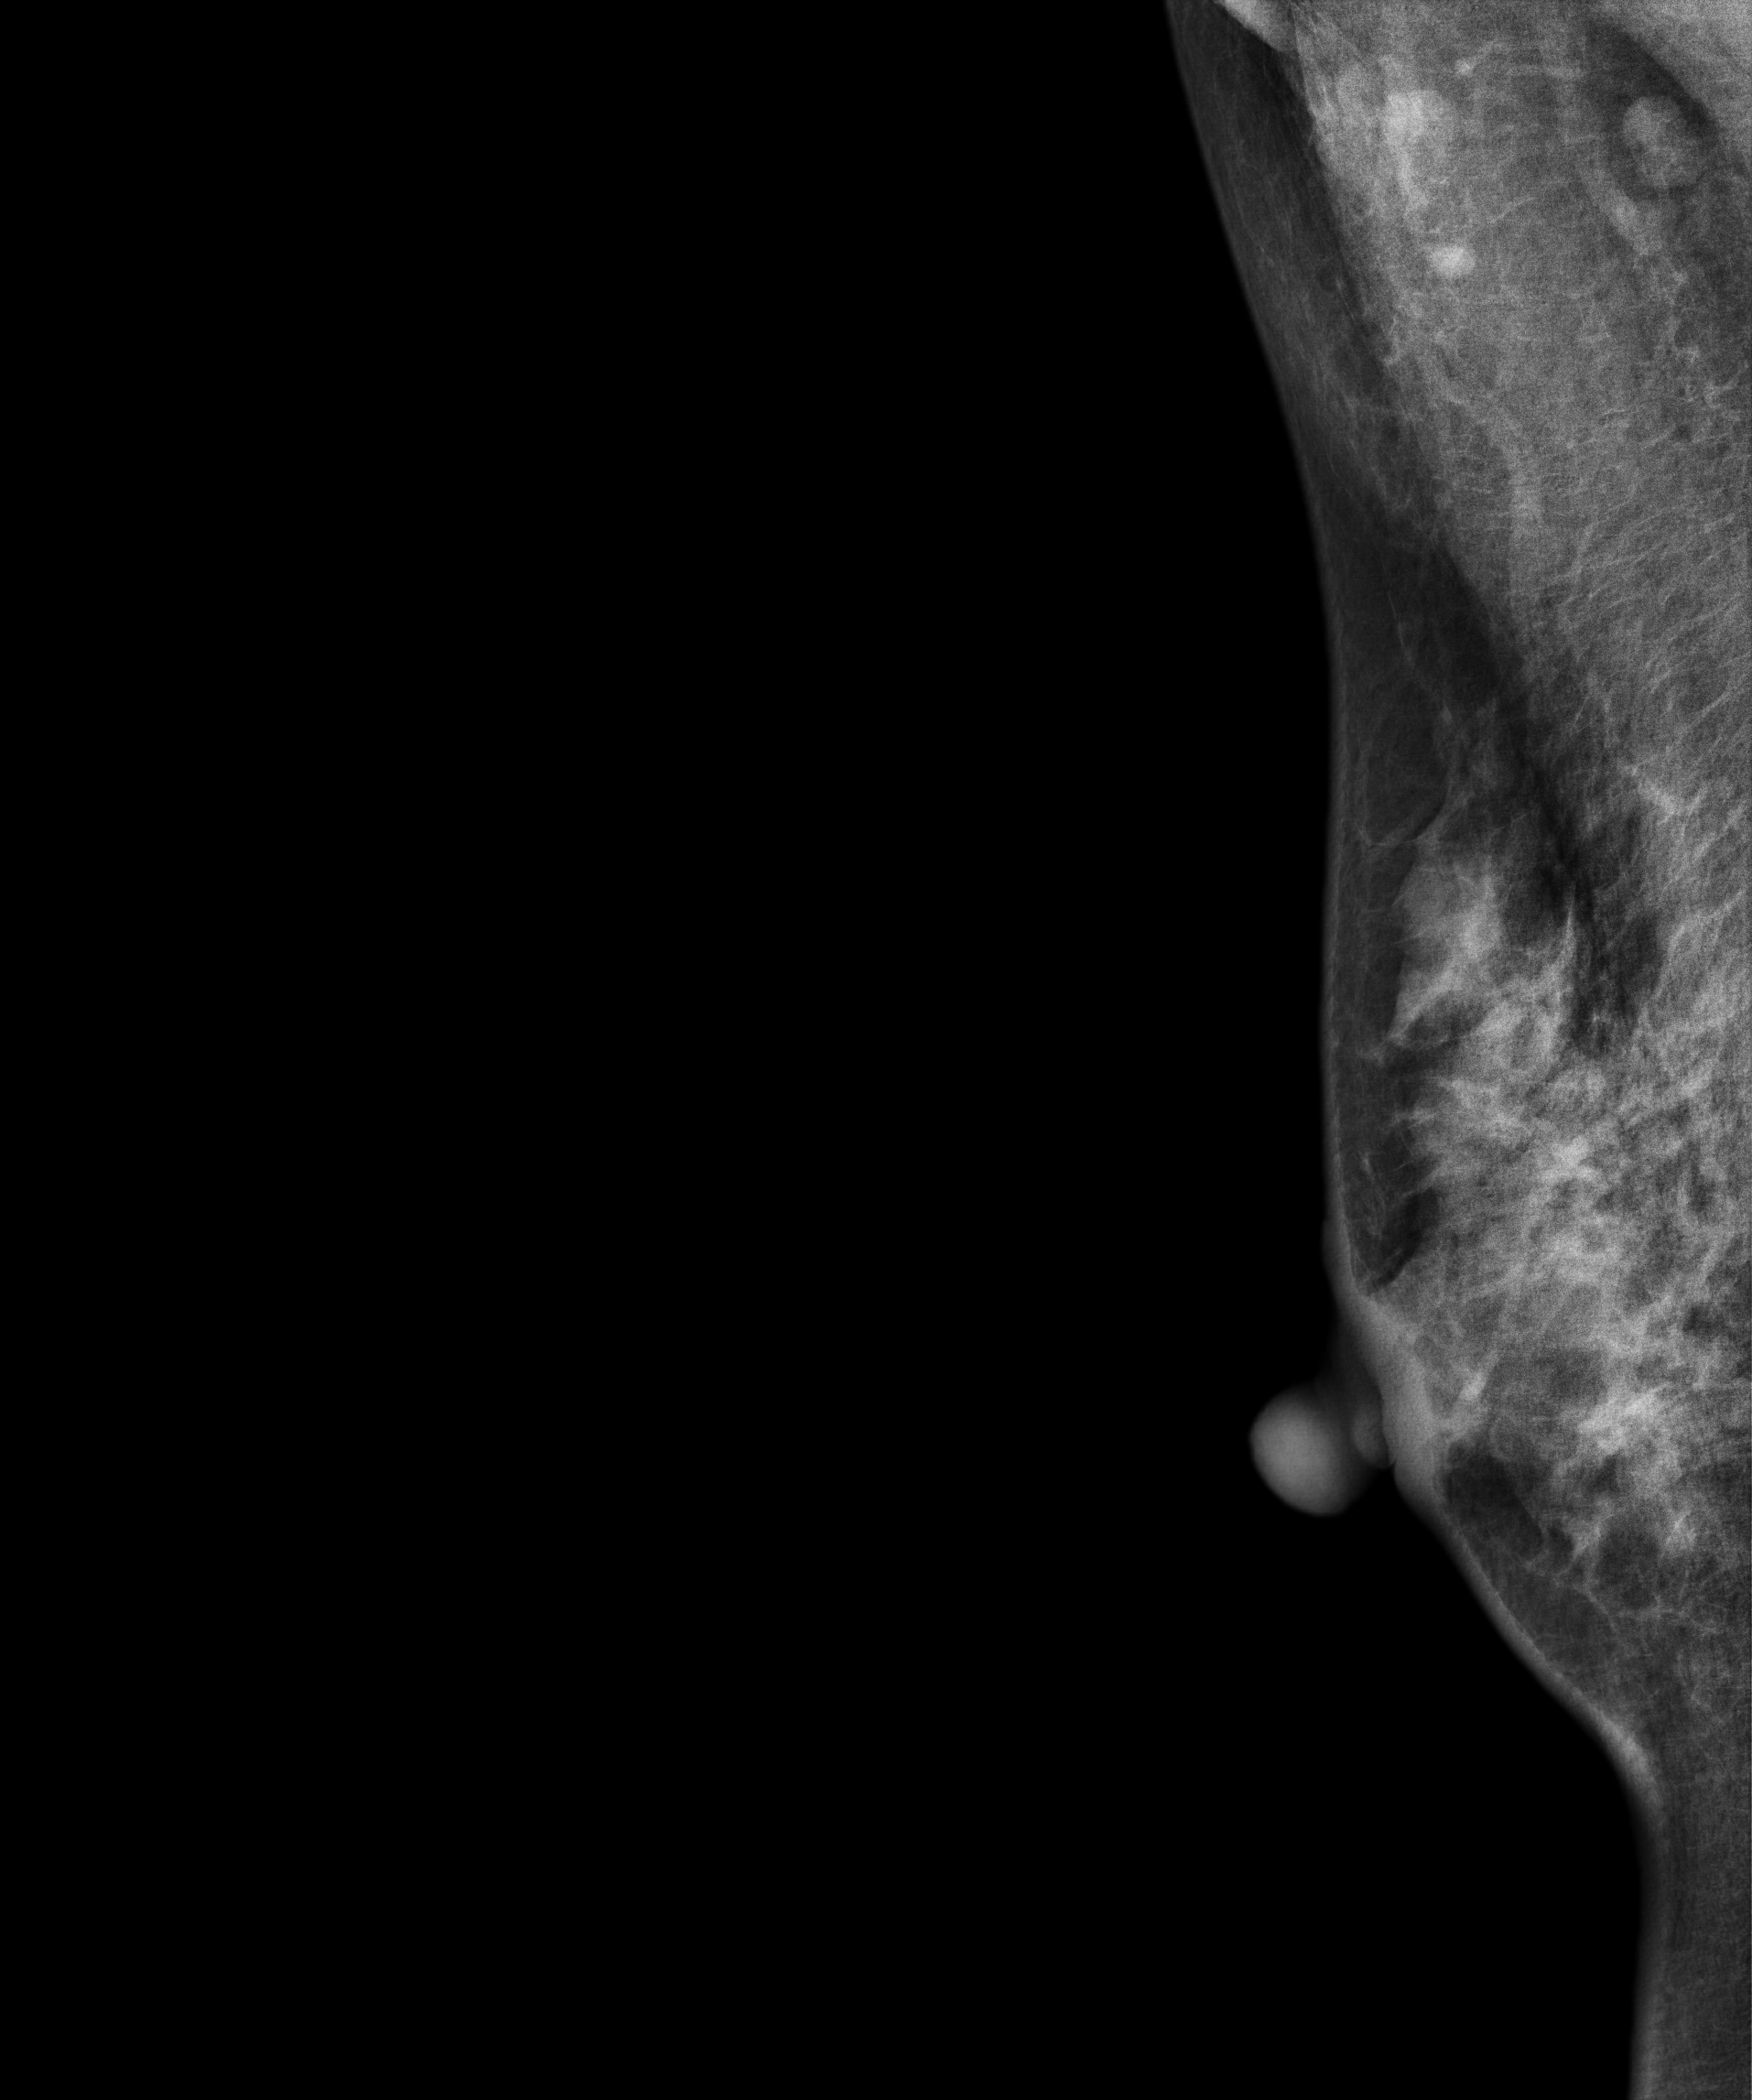
Digital mammography. Right breast, medio-lateral oblique projection. 39 y/o patient.
Contralateral breast — no documented abnormality on this side.